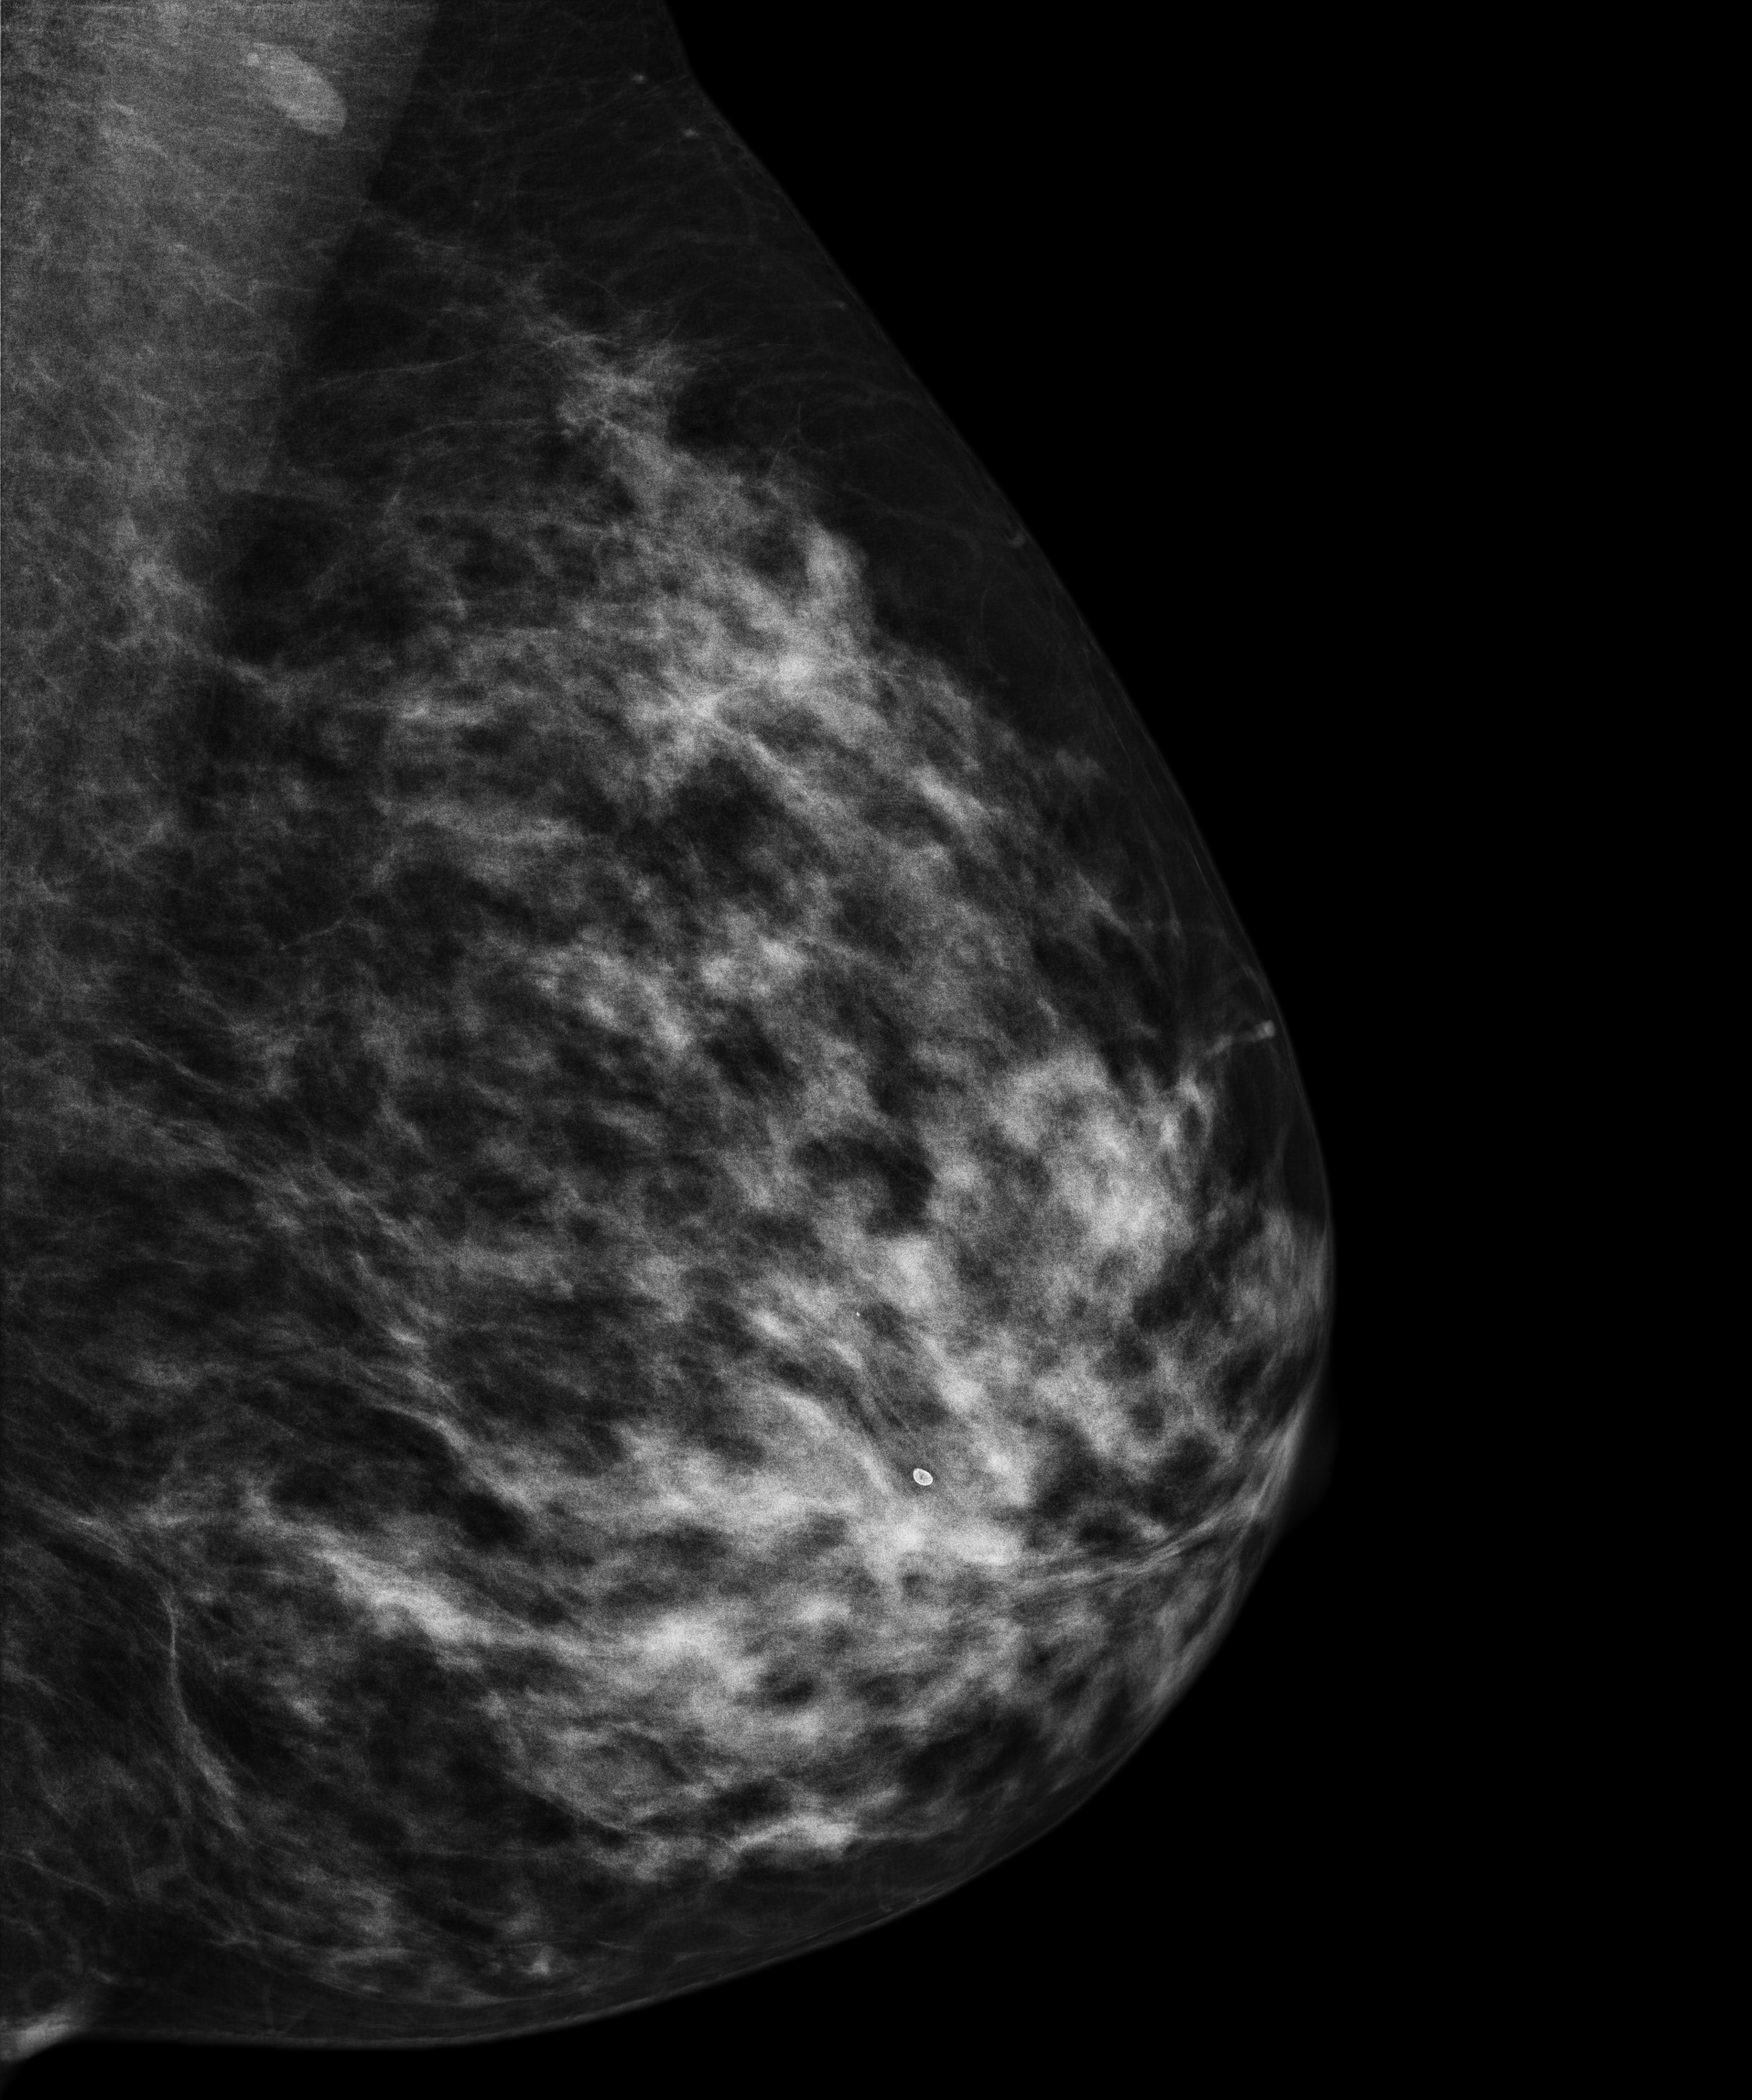
Mammogram, left breast, MLO view. 51 y/o patient.
Contralateral breast — no documented abnormality on this side.